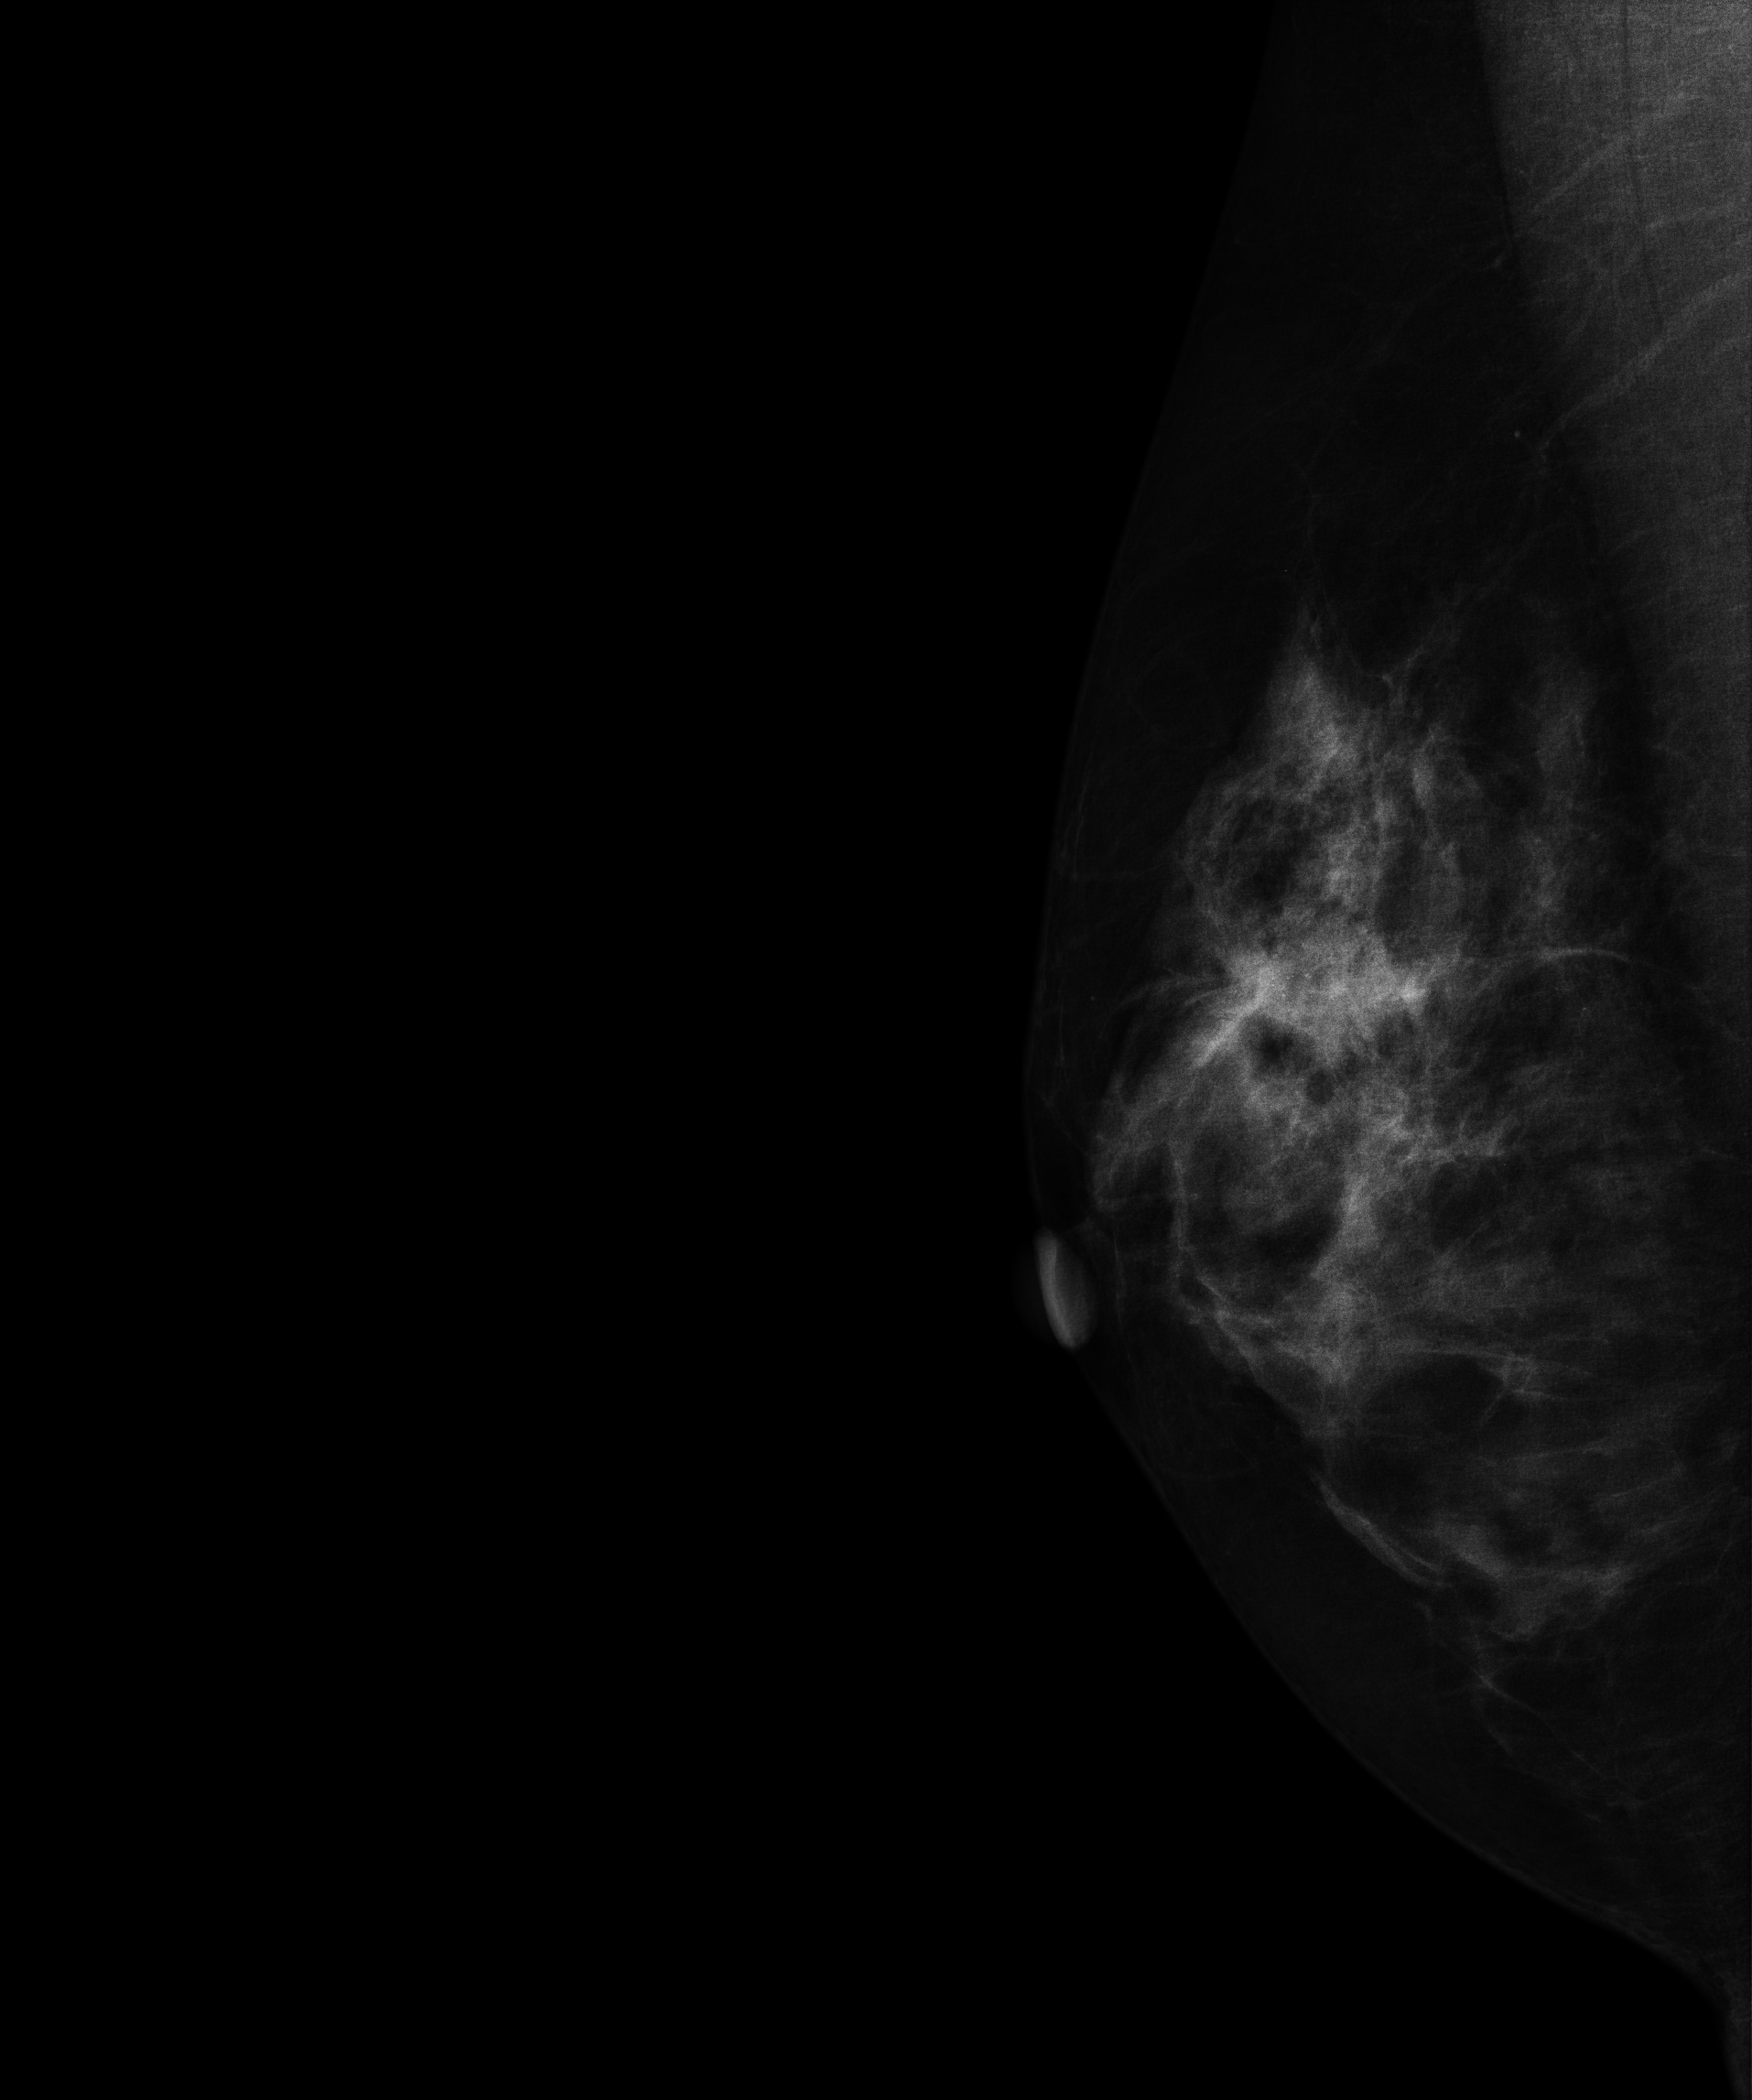
Mammogram, right breast, MLO view. Patient age 51.
This breast has a mass, biopsy-proven malignant. Molecular subtype: luminal B.